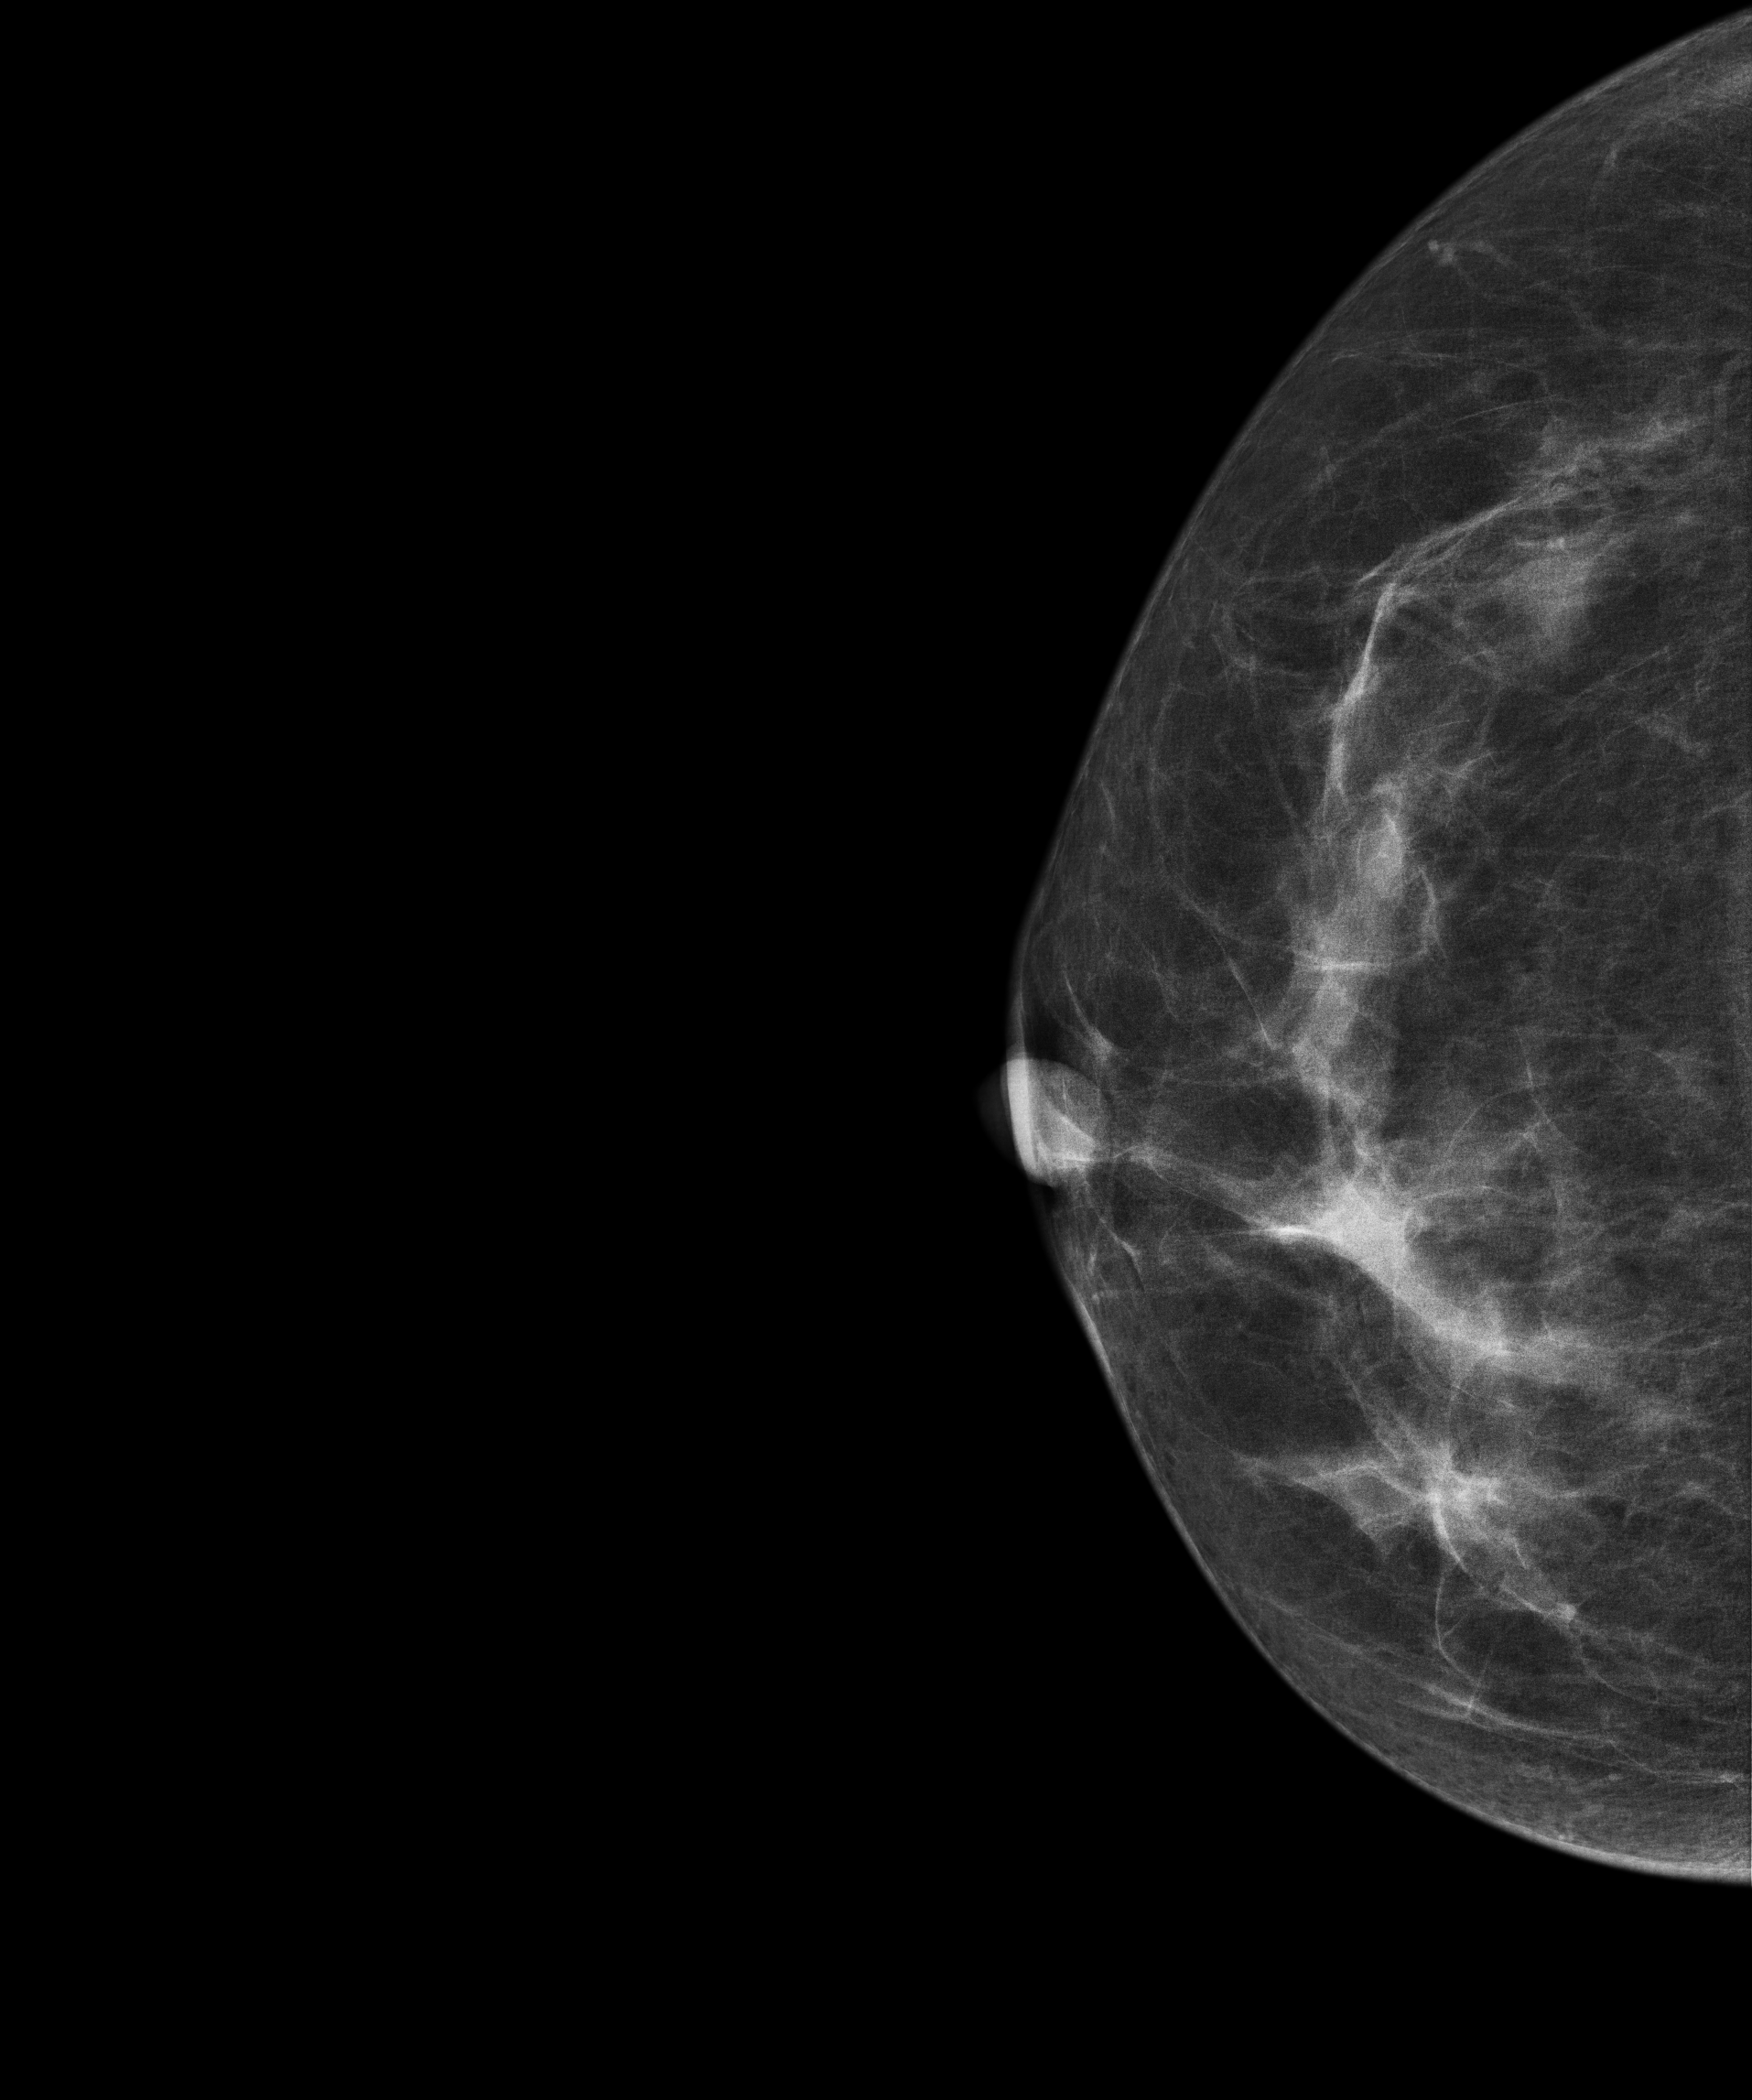
Digital mammography. Right breast, CC projection. Patient age 48.
Contralateral breast — no documented abnormality on this side.